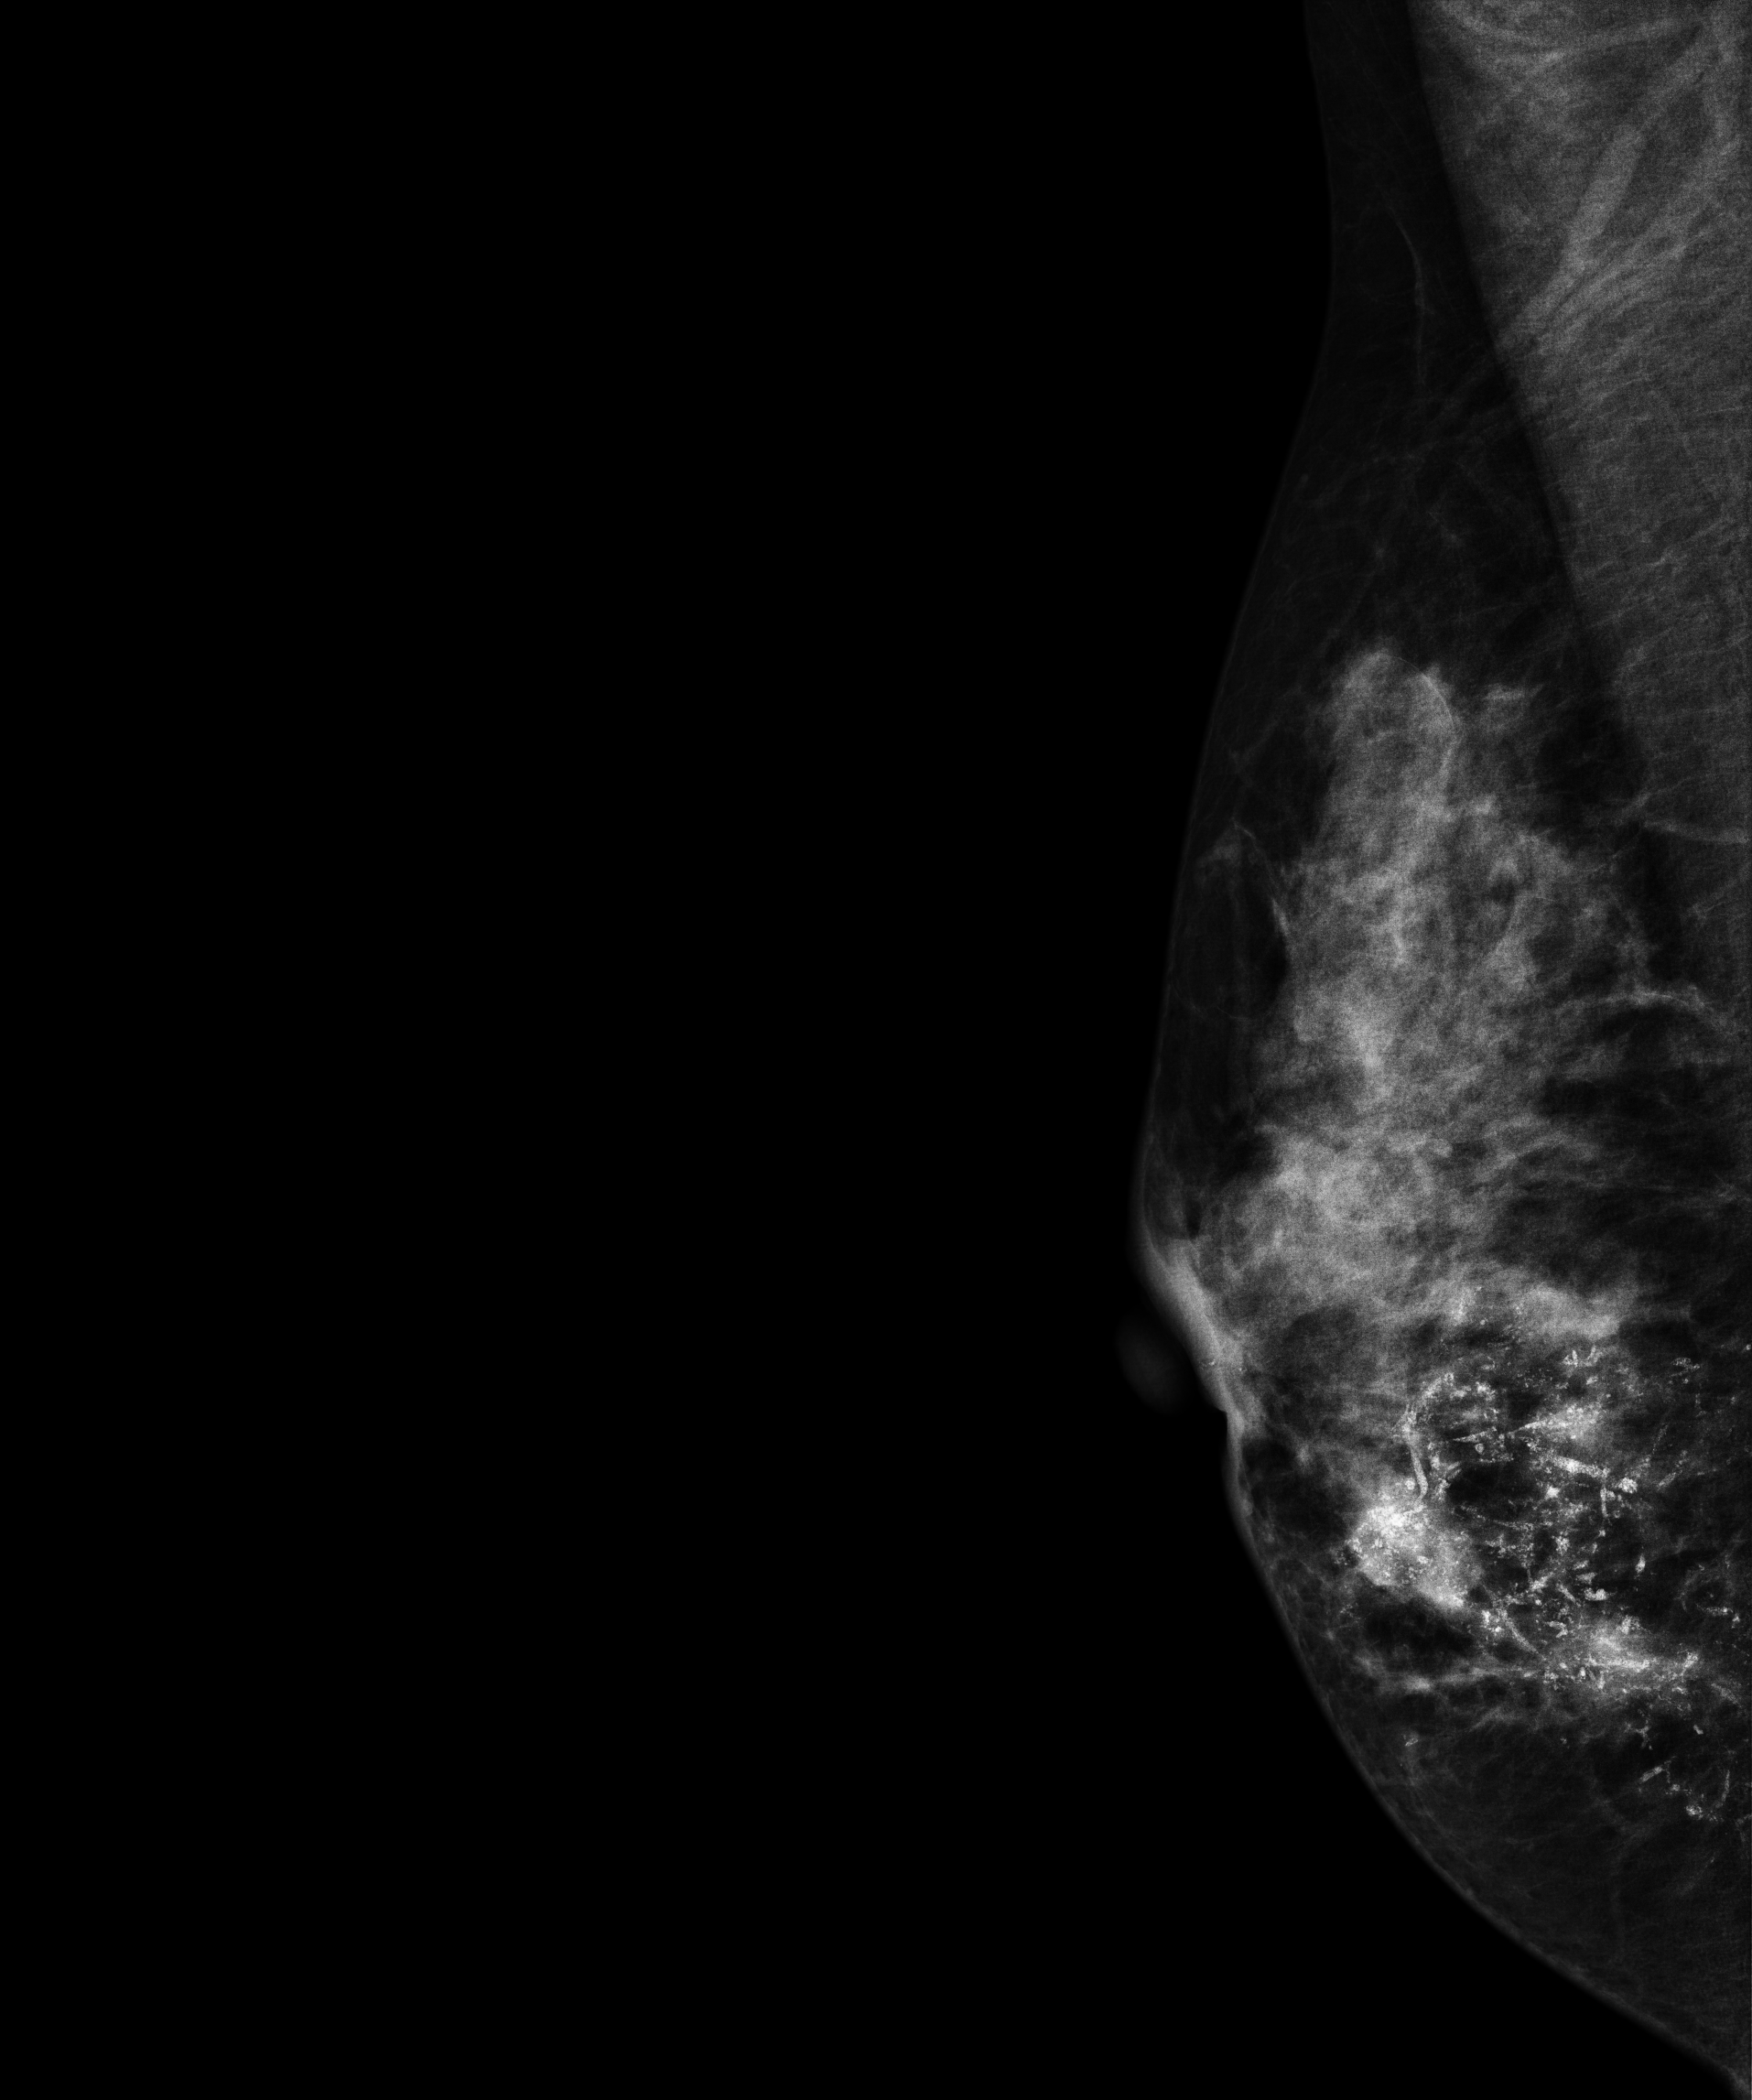
Medio-lateral oblique mammogram of the right breast. 34 y/o patient.
This breast has a mass and calcifications, biopsy-confirmed malignant. Molecular subtype: luminal B.